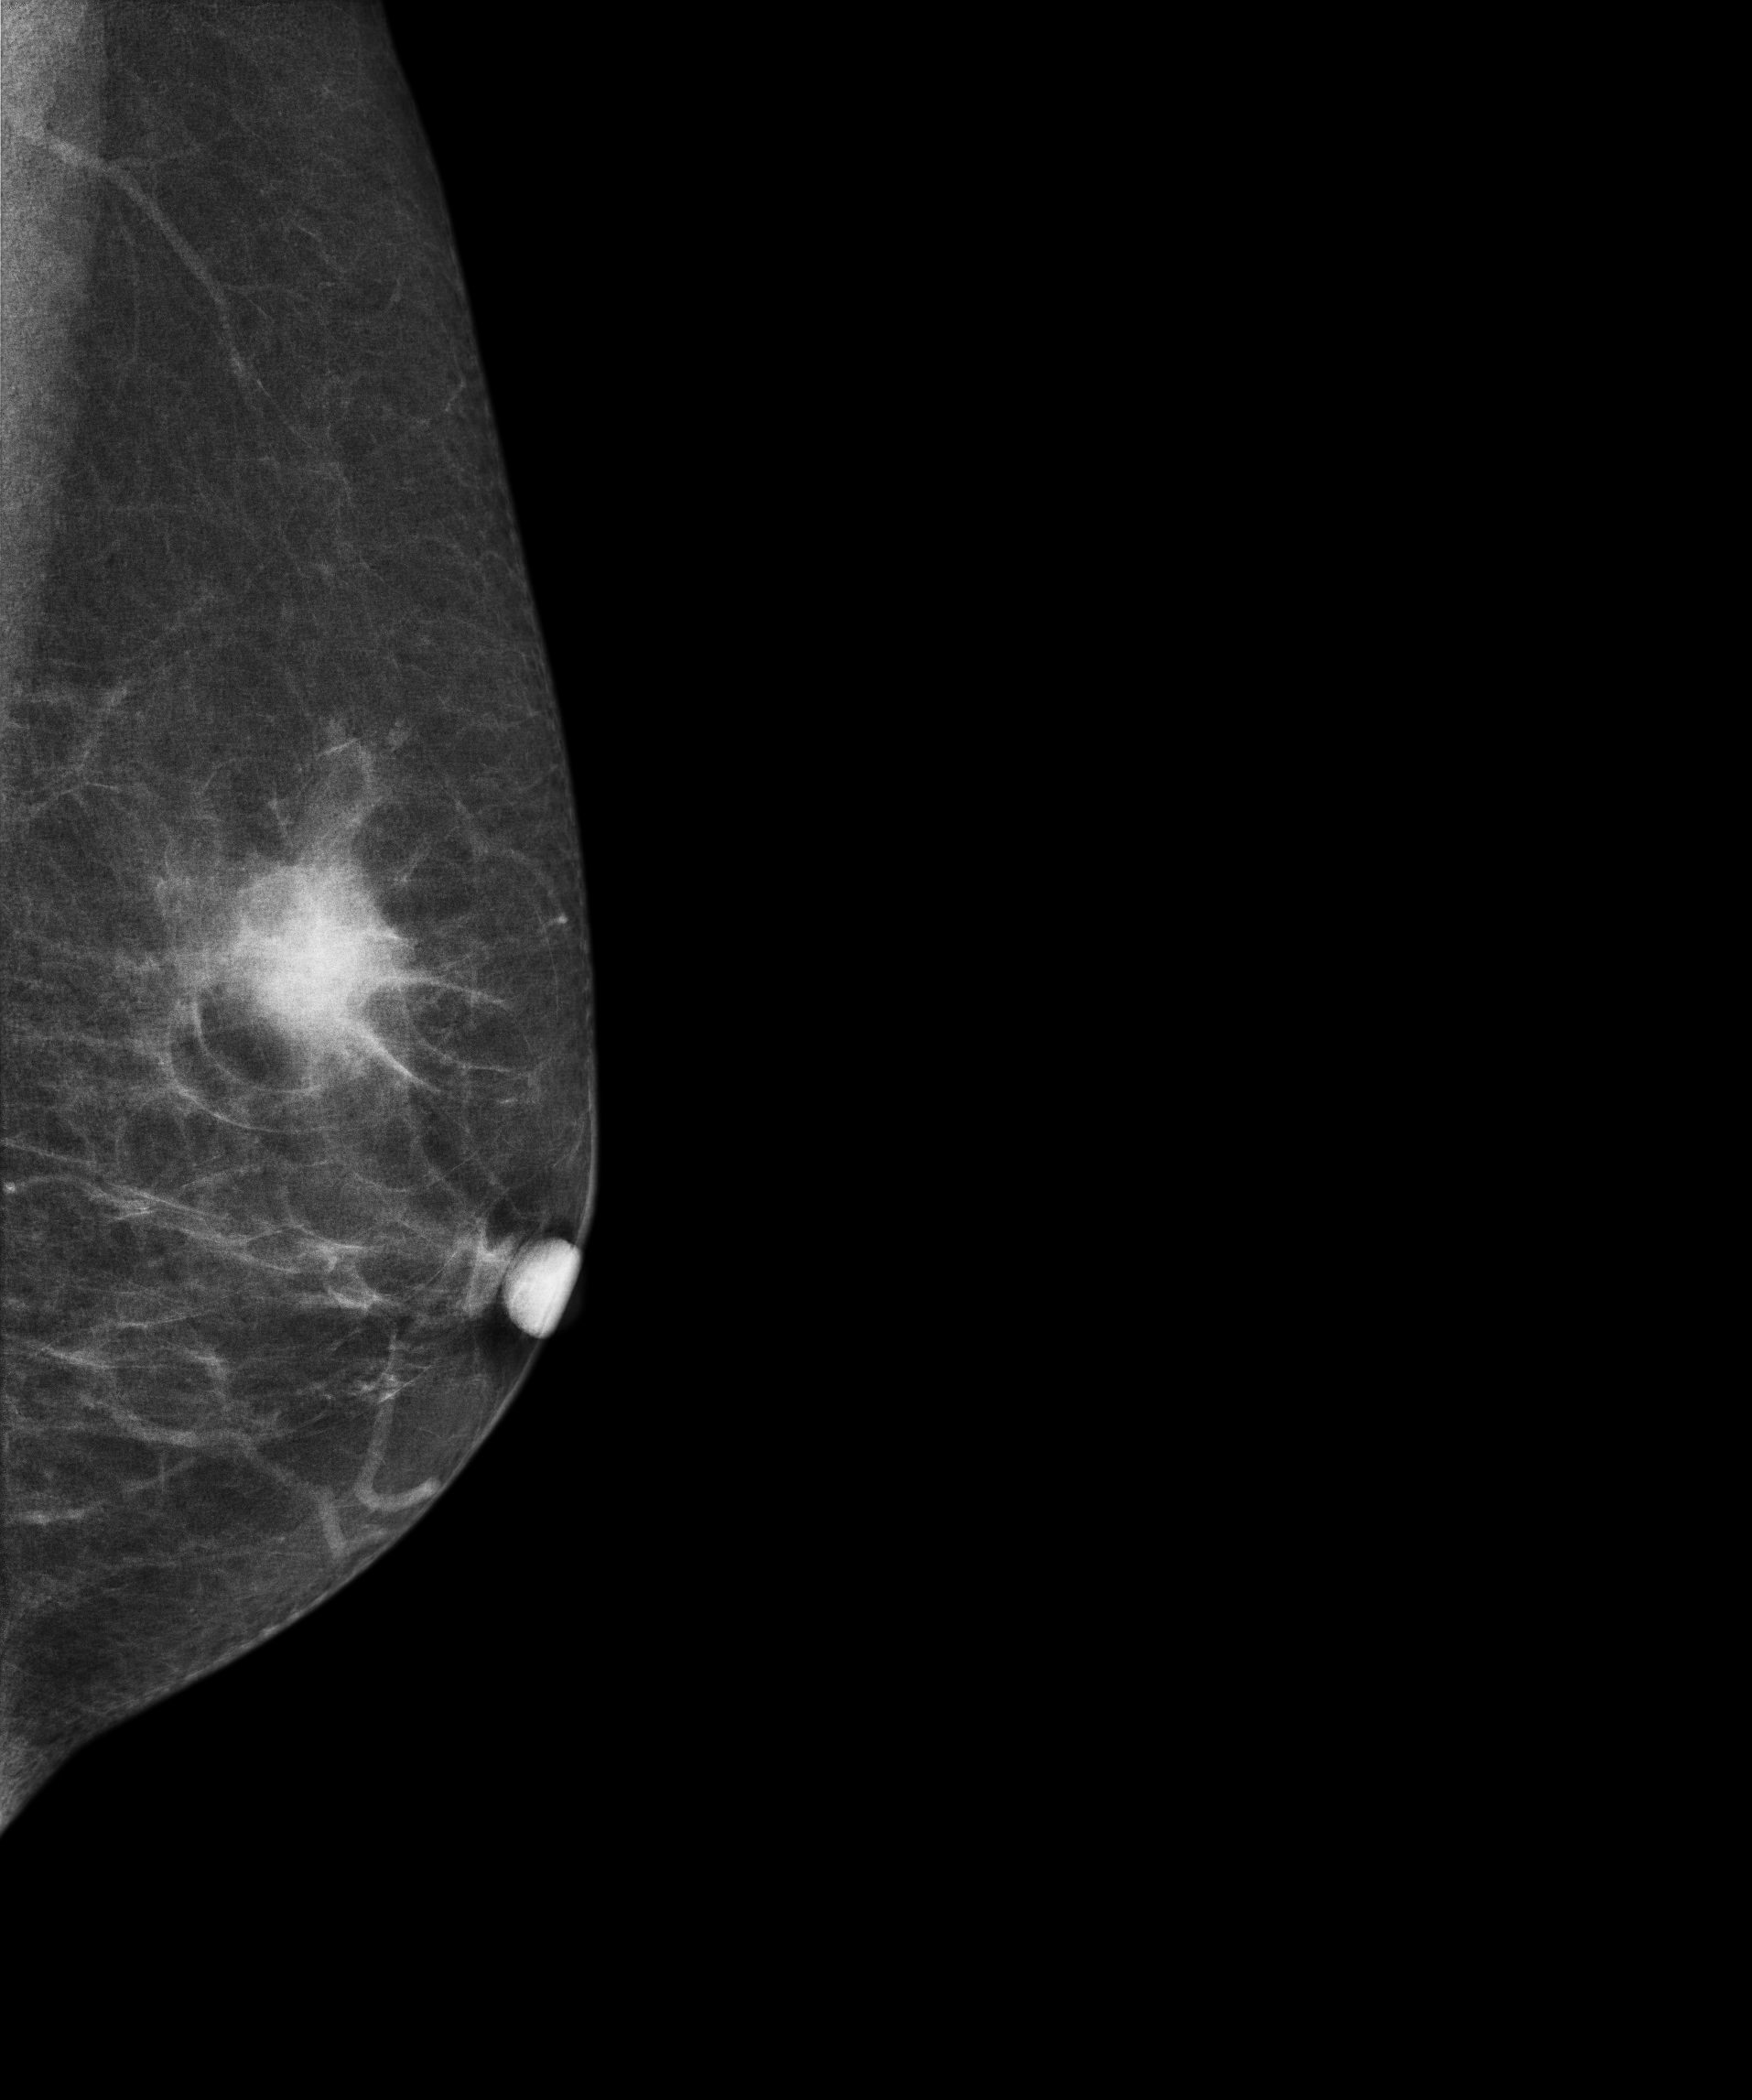
Left-breast mammogram, MLO. 75 y/o patient.
This breast has a mass, histologically confirmed malignant. Molecular subtype: triple-negative.